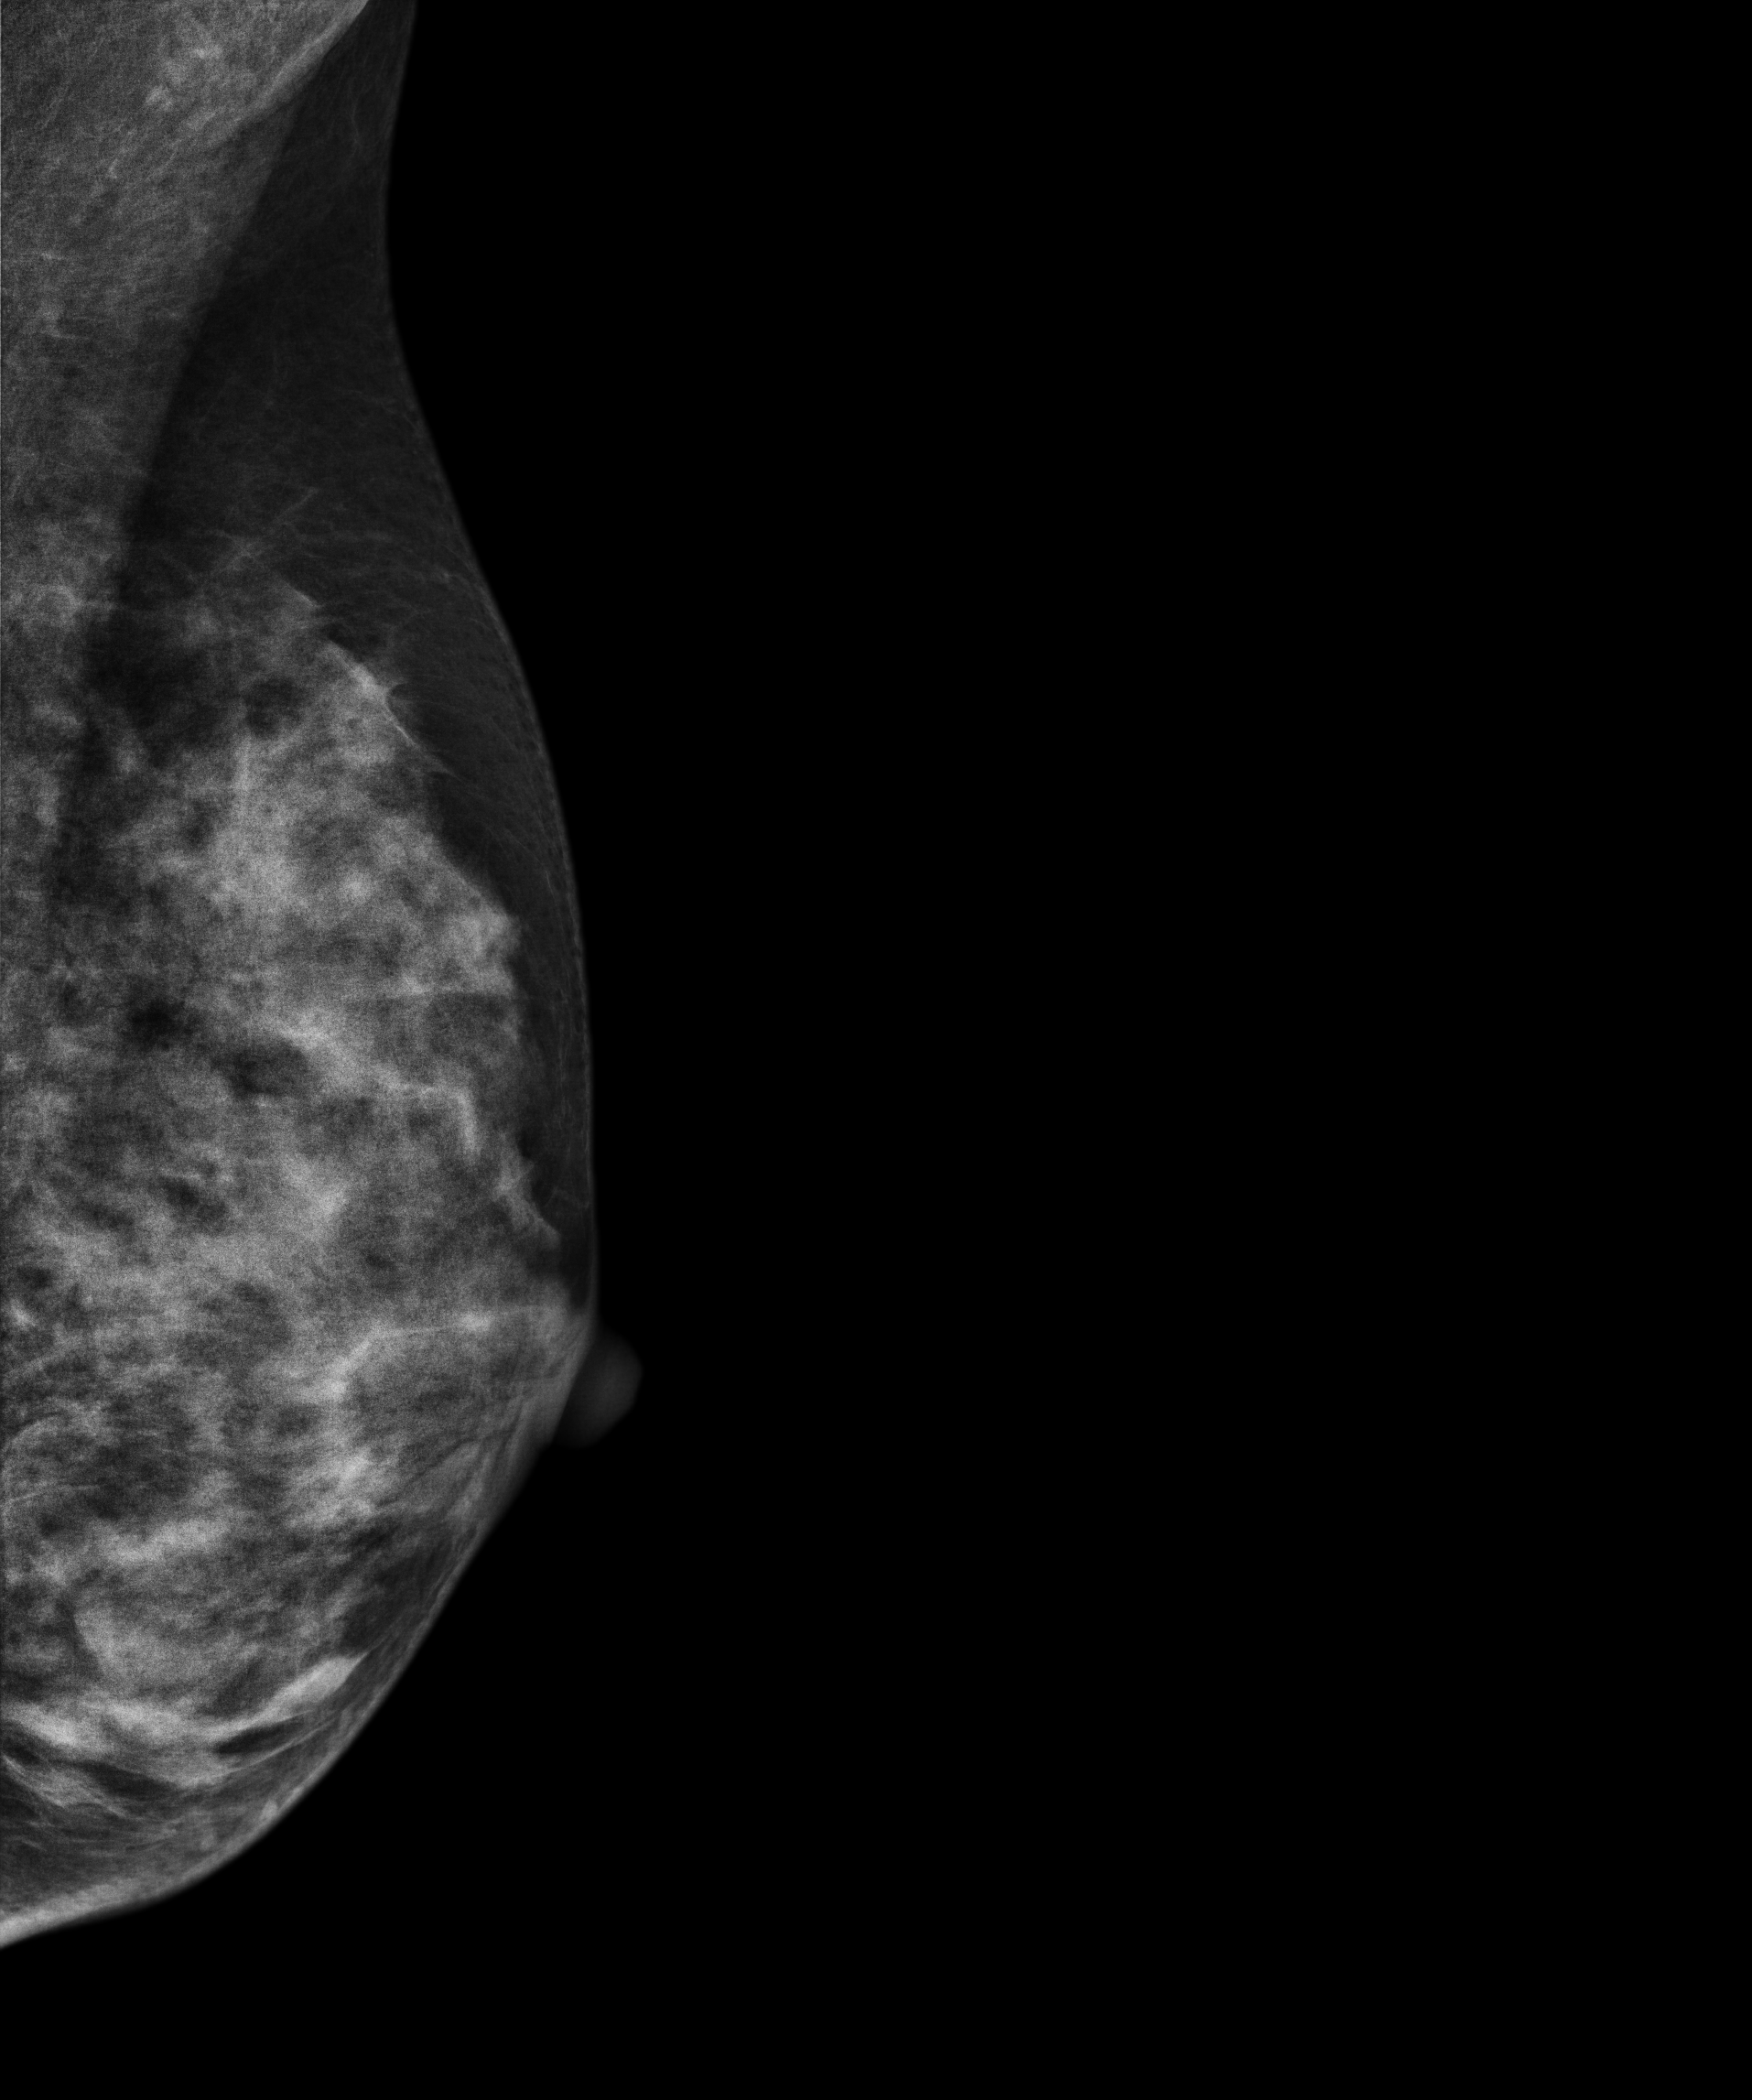
Mammogram — left MLO. 46 y/o patient.
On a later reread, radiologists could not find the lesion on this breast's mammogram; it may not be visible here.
This breast has a mass, pathology-confirmed benign.